CC mammogram of the right breast. 34-year-old patient.
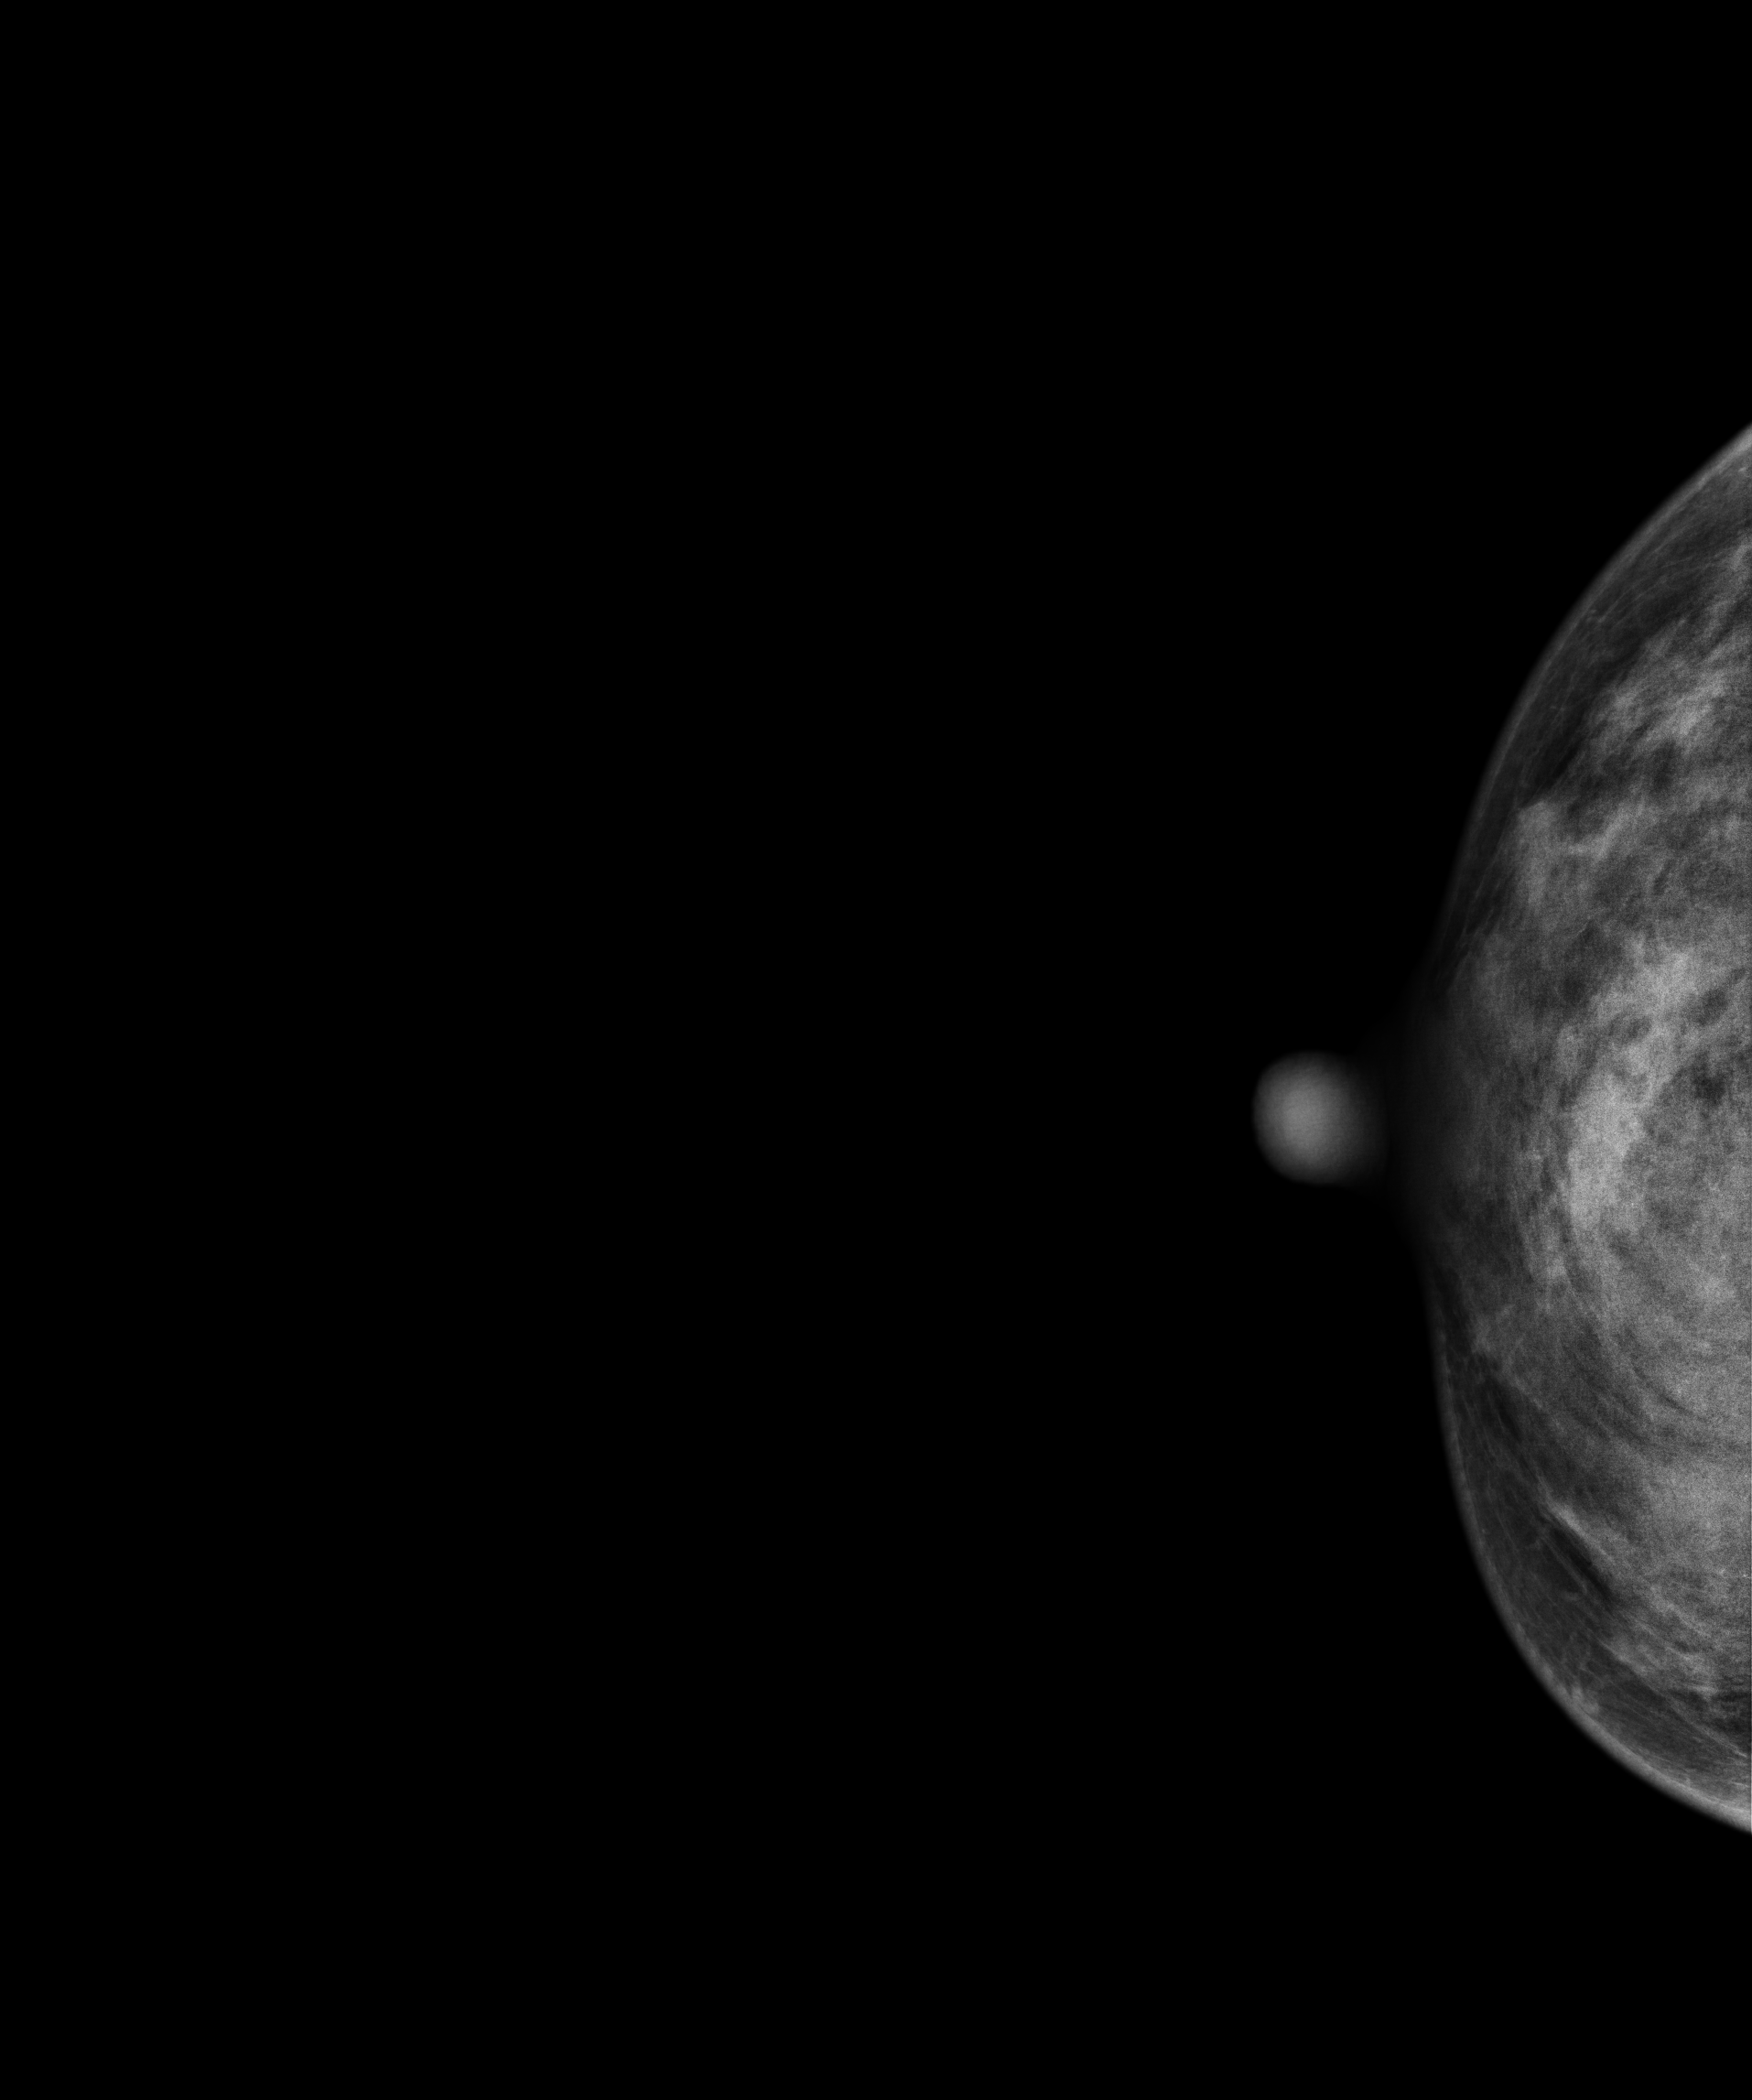
This breast has calcifications, pathology-confirmed malignant.